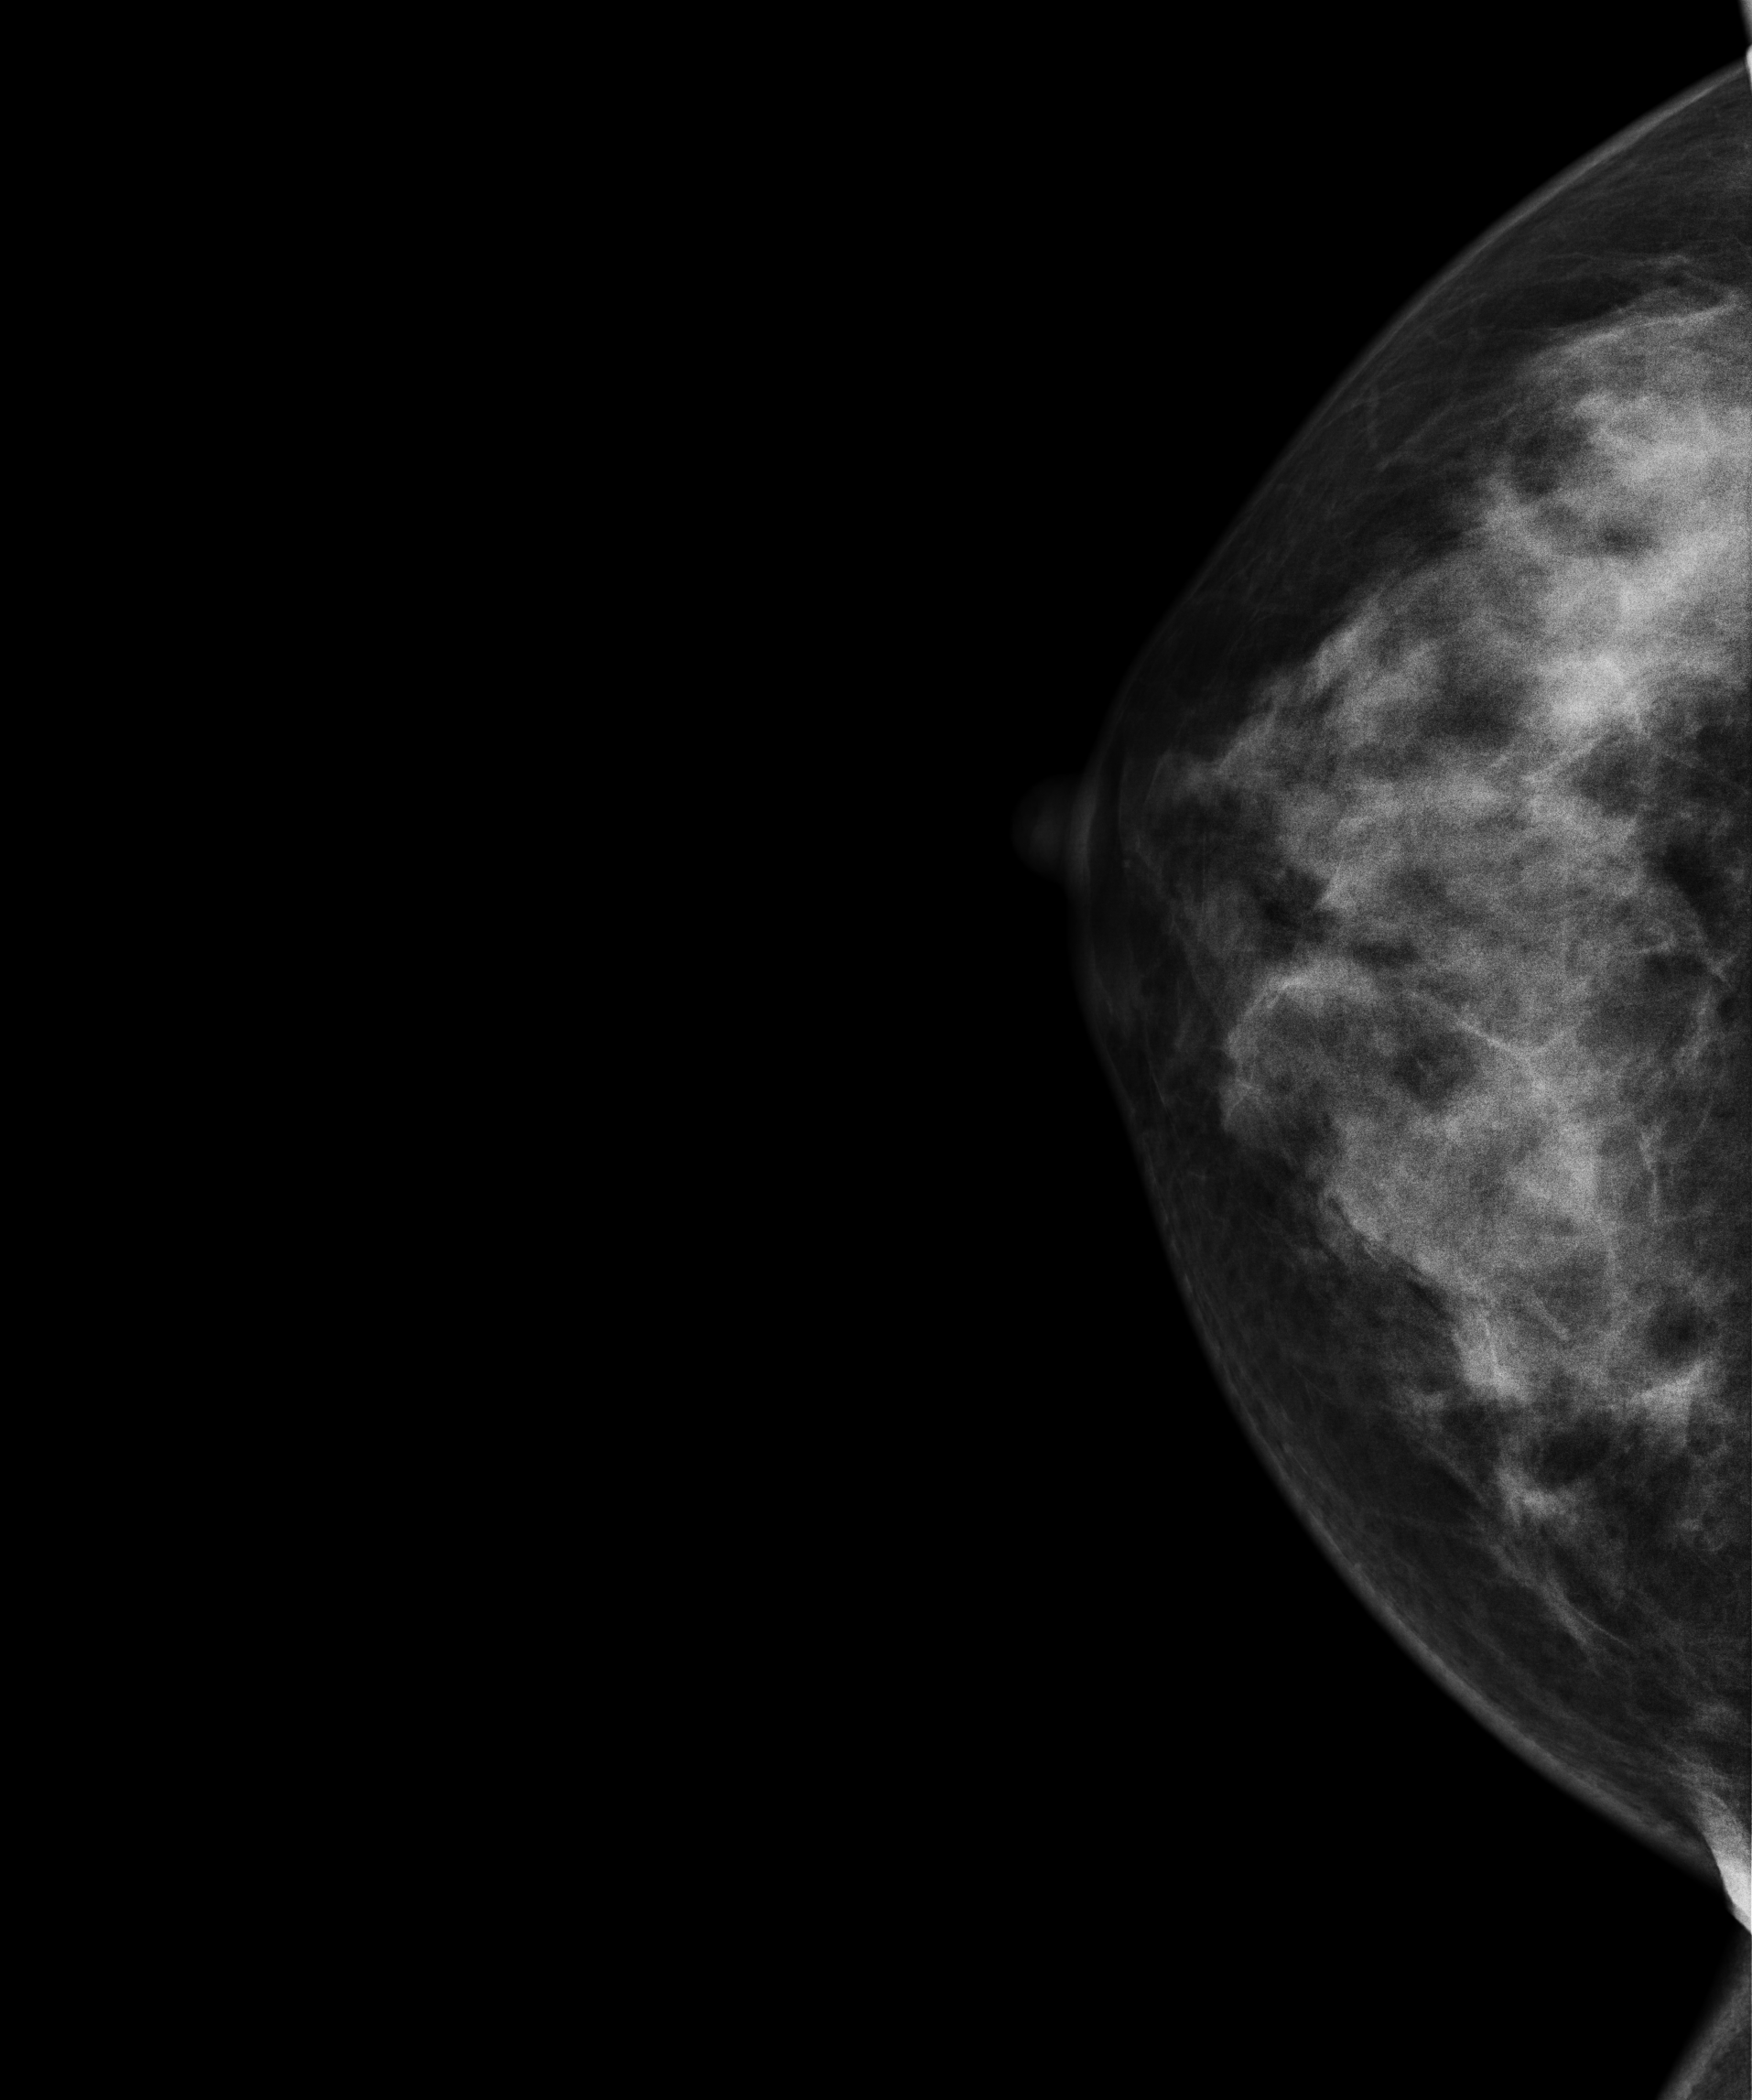
Mammogram — right cranio-caudal. 44 y/o patient.
This breast has a mass, histologically confirmed benign.